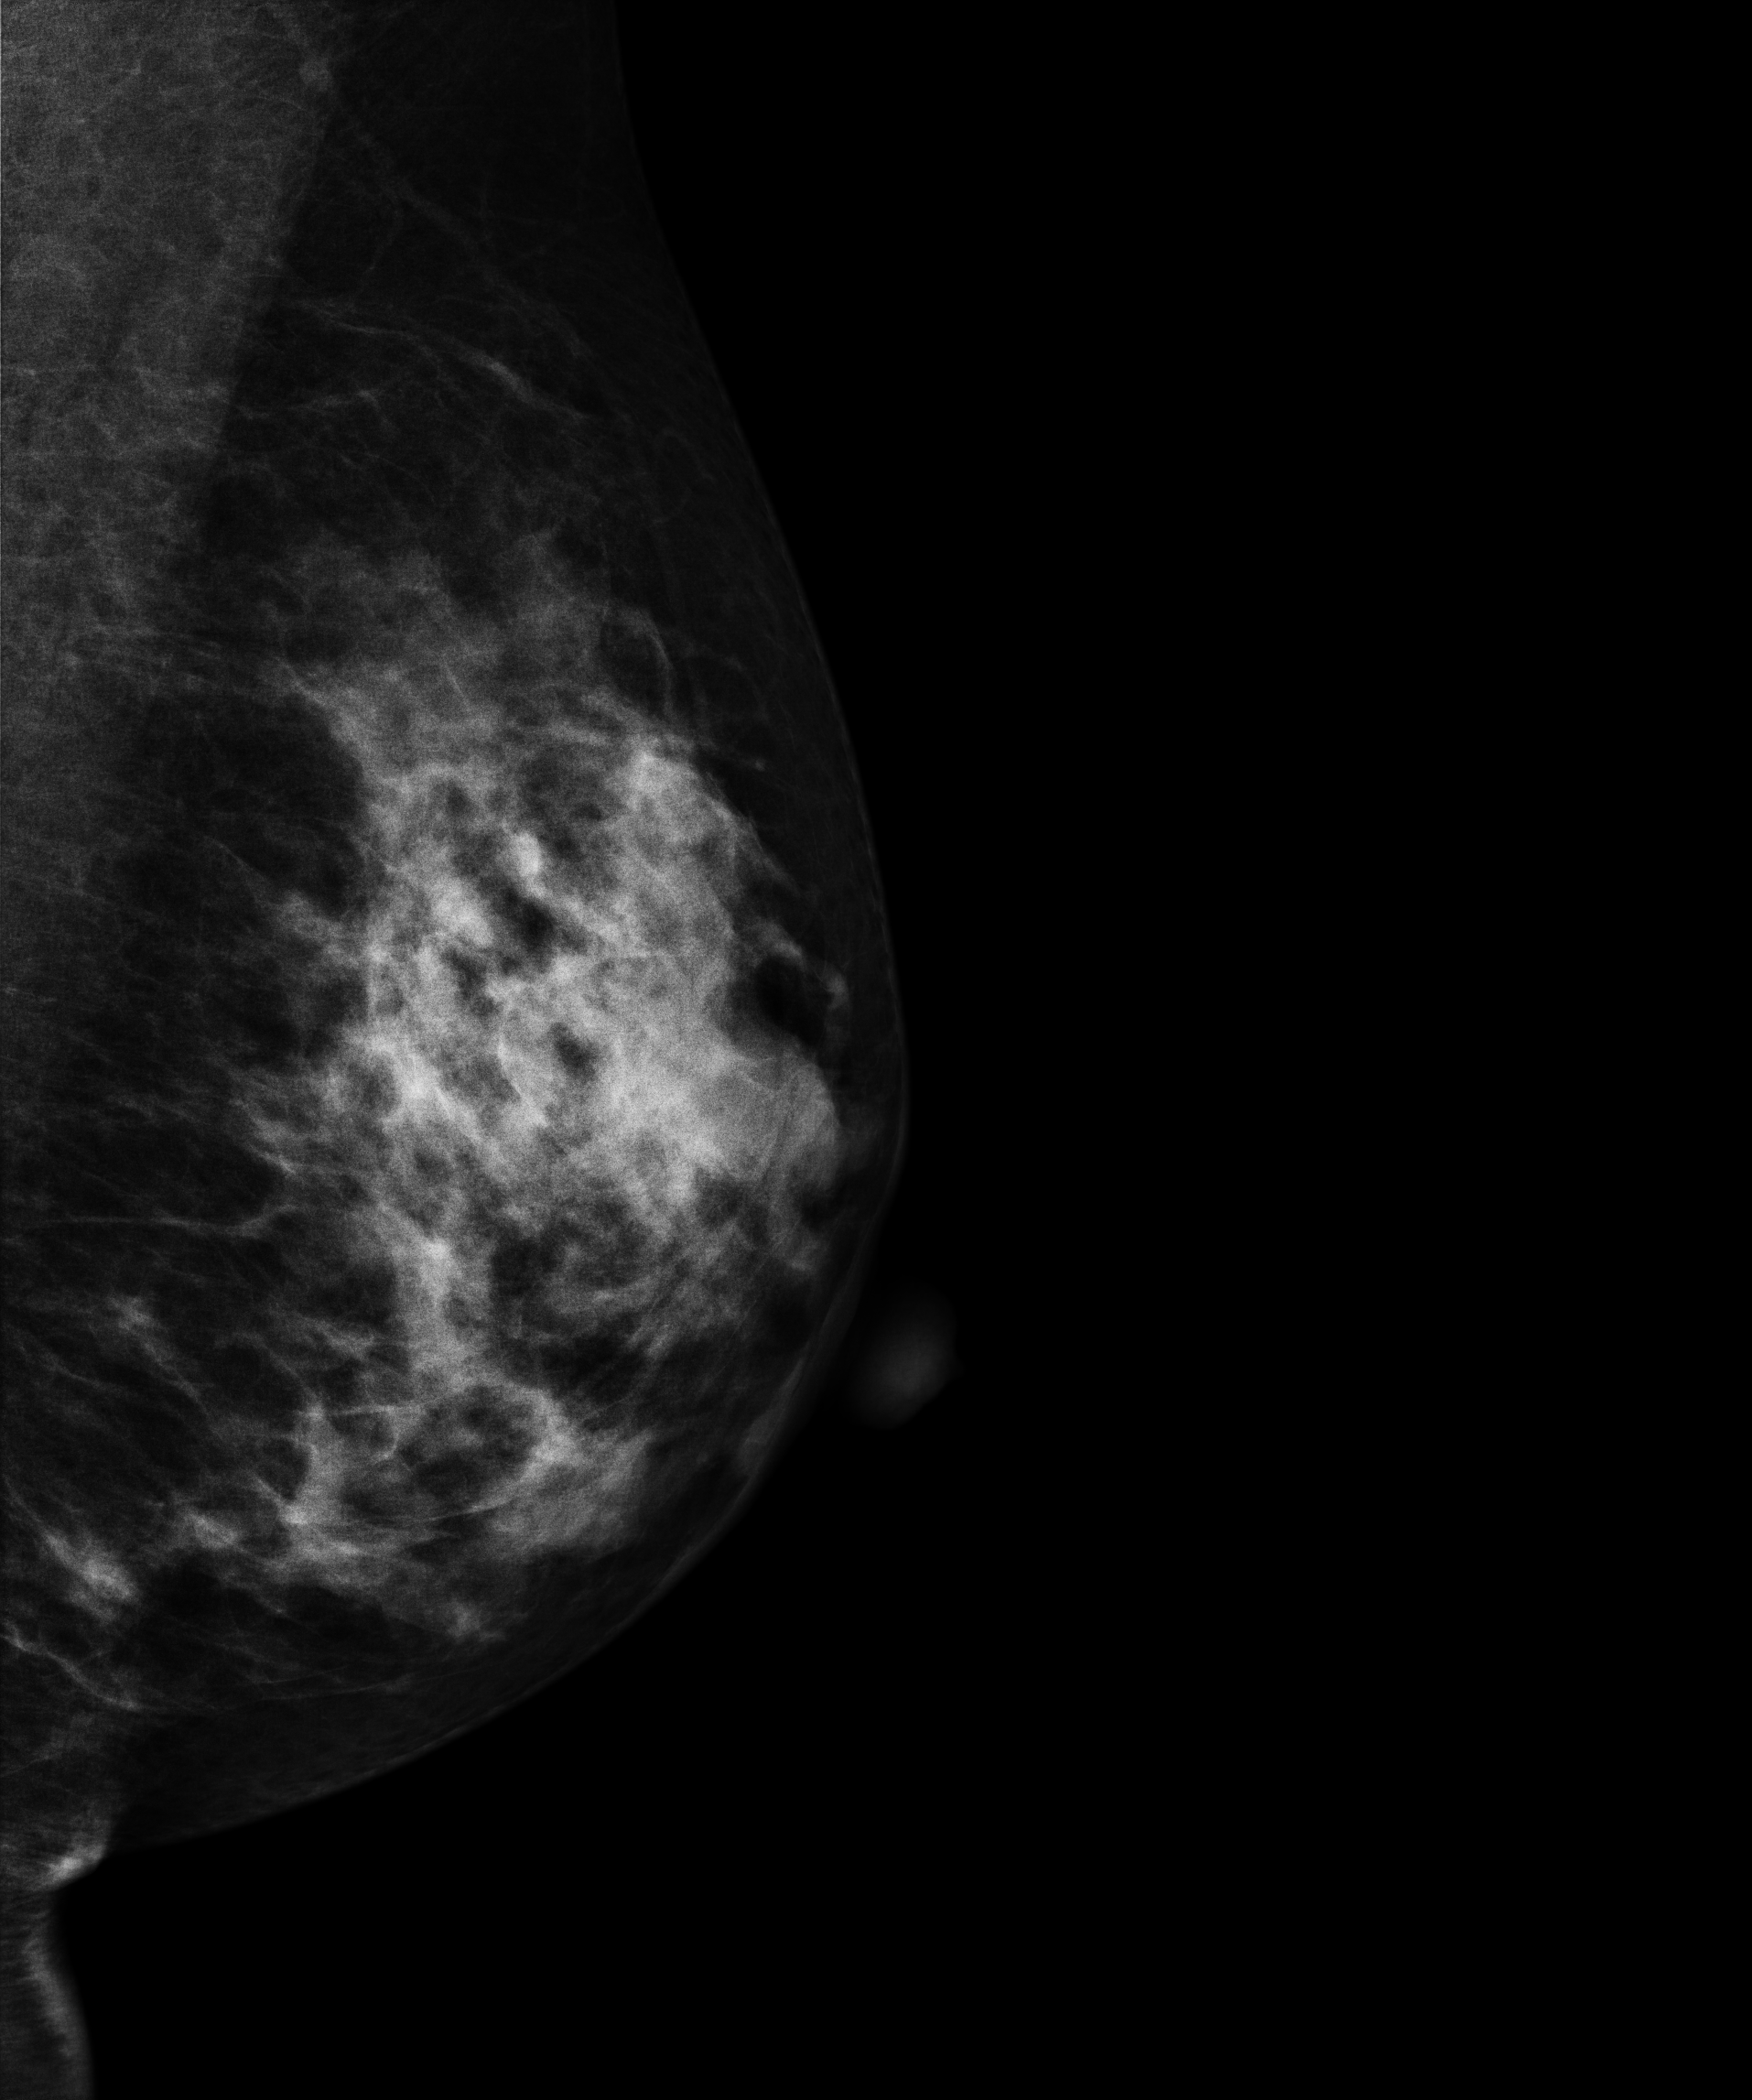
Left-breast mammogram, medio-lateral oblique. 46-year-old patient.
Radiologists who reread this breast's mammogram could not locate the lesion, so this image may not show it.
This breast has a mass, biopsy-proven benign.